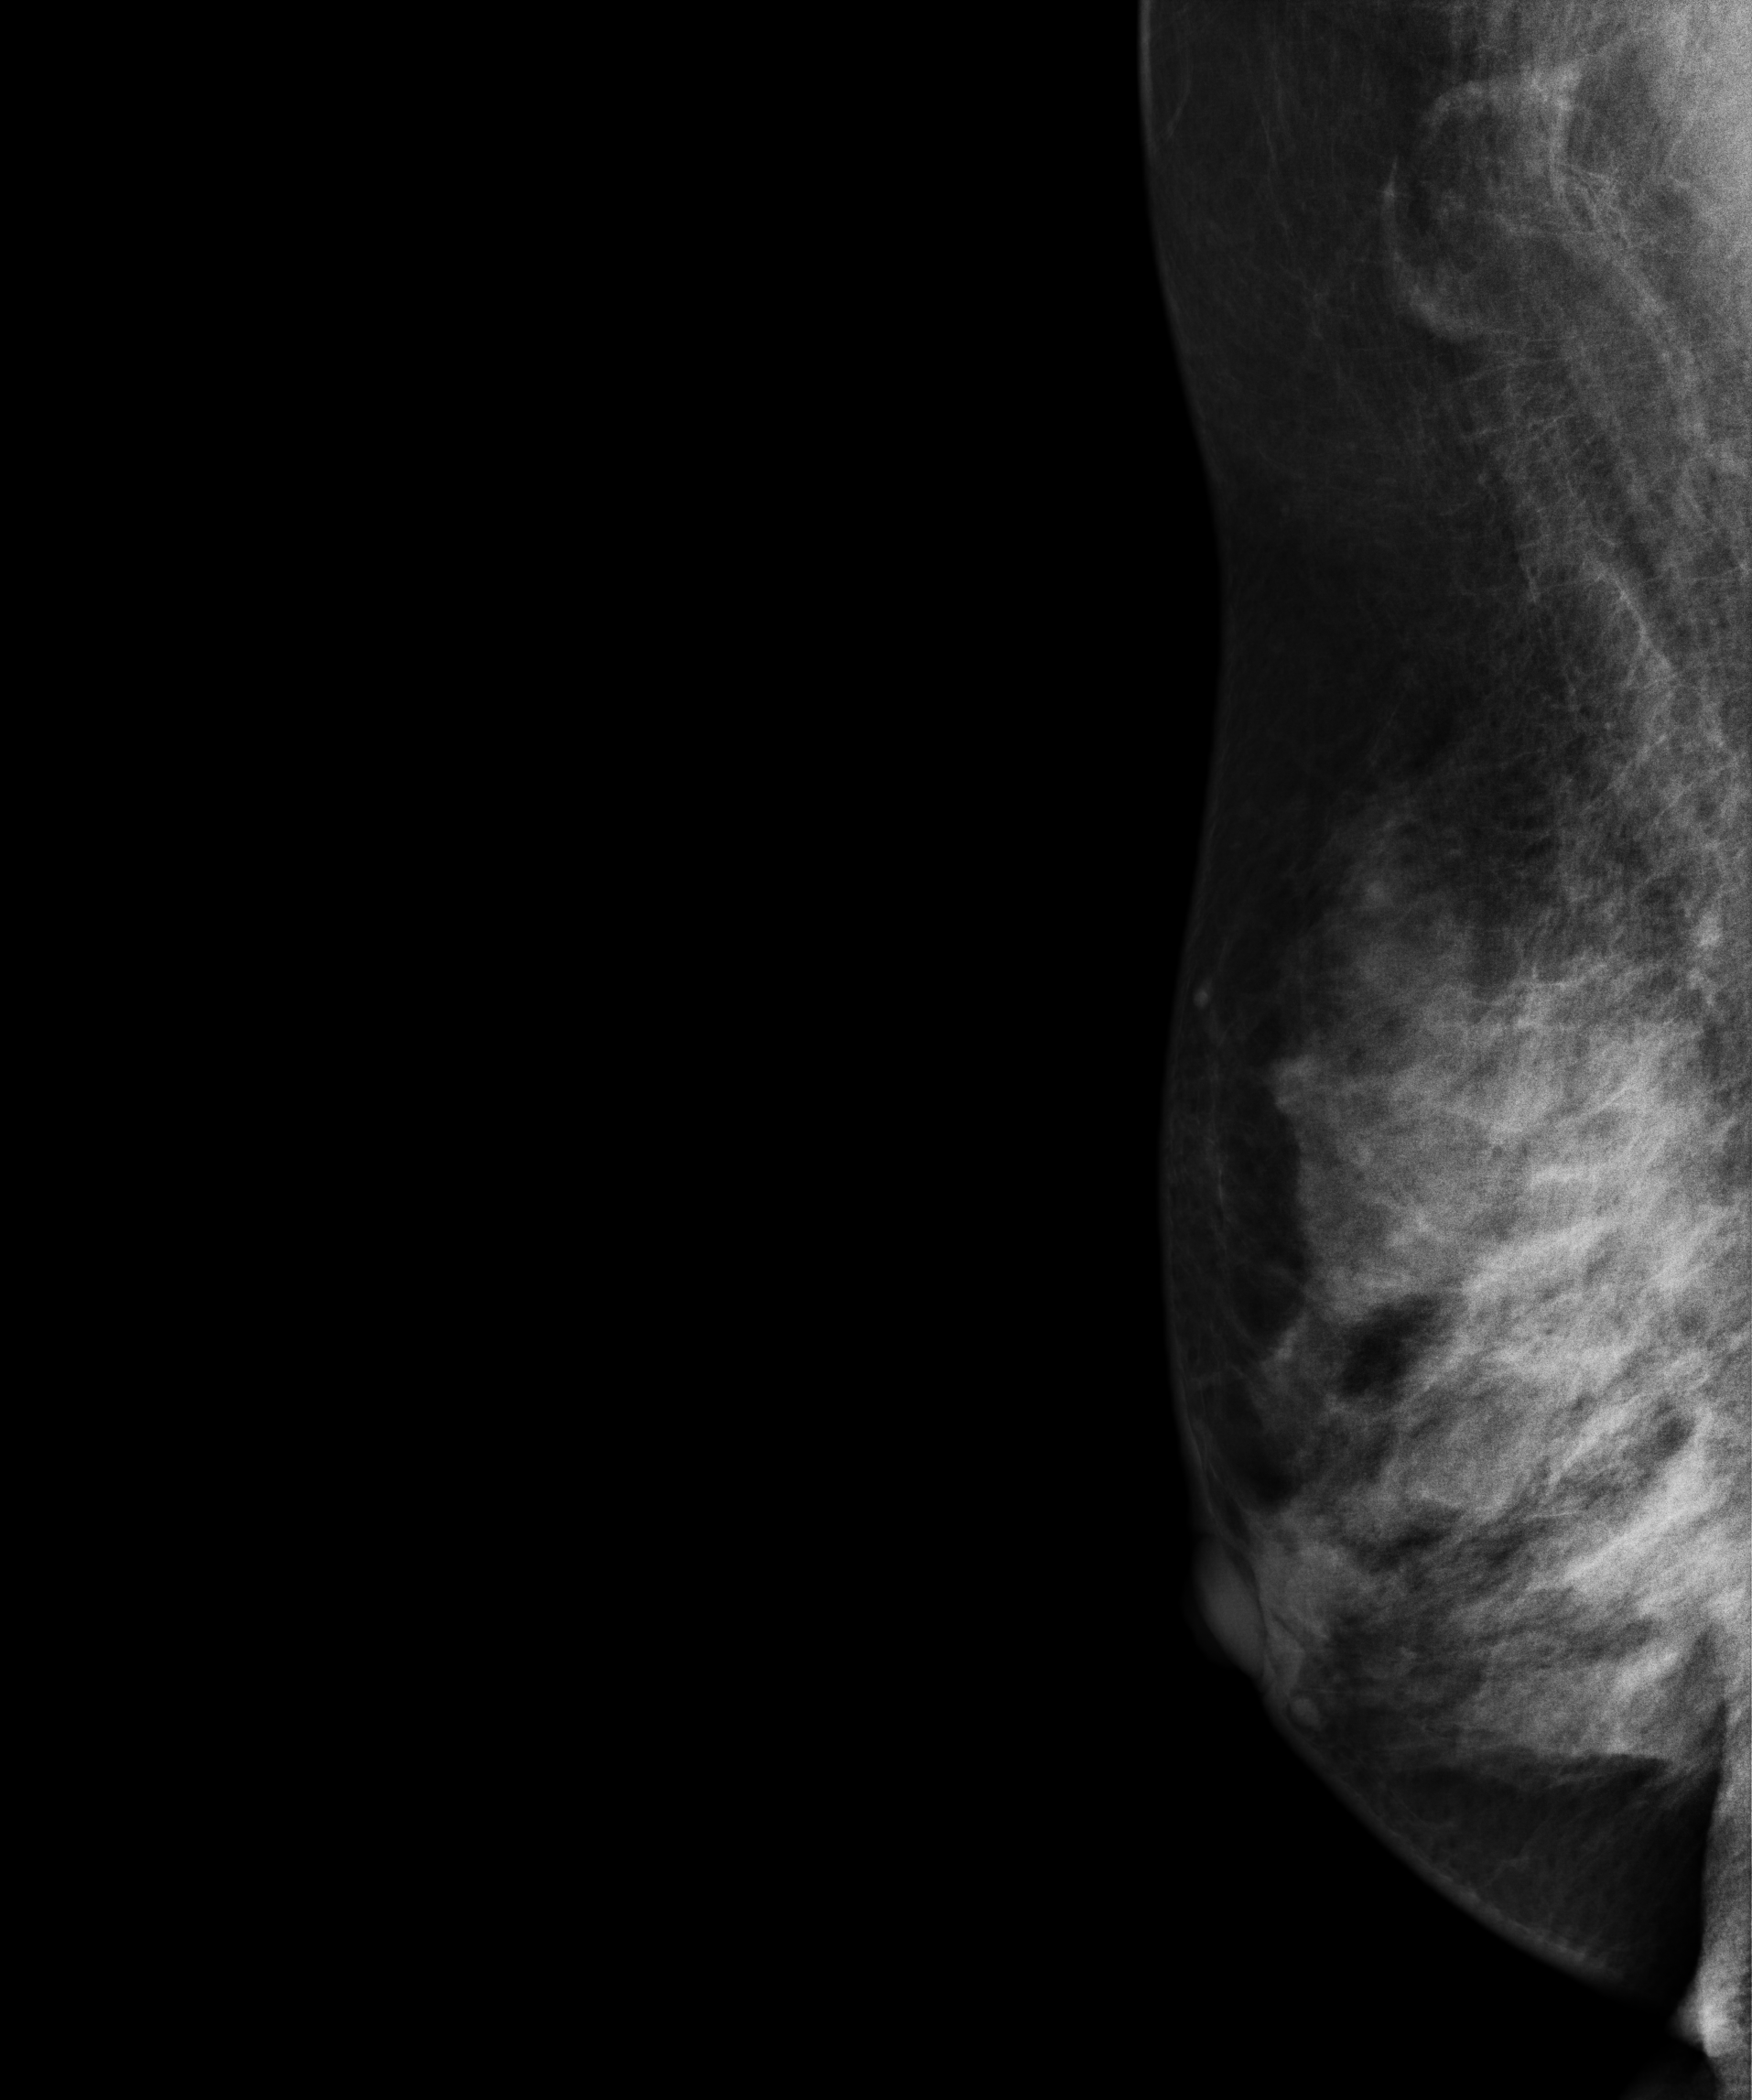
Mammogram — right medio-lateral oblique. 50-year-old patient.
This breast has a mass, biopsy-proven malignant. Molecular subtype: luminal A.